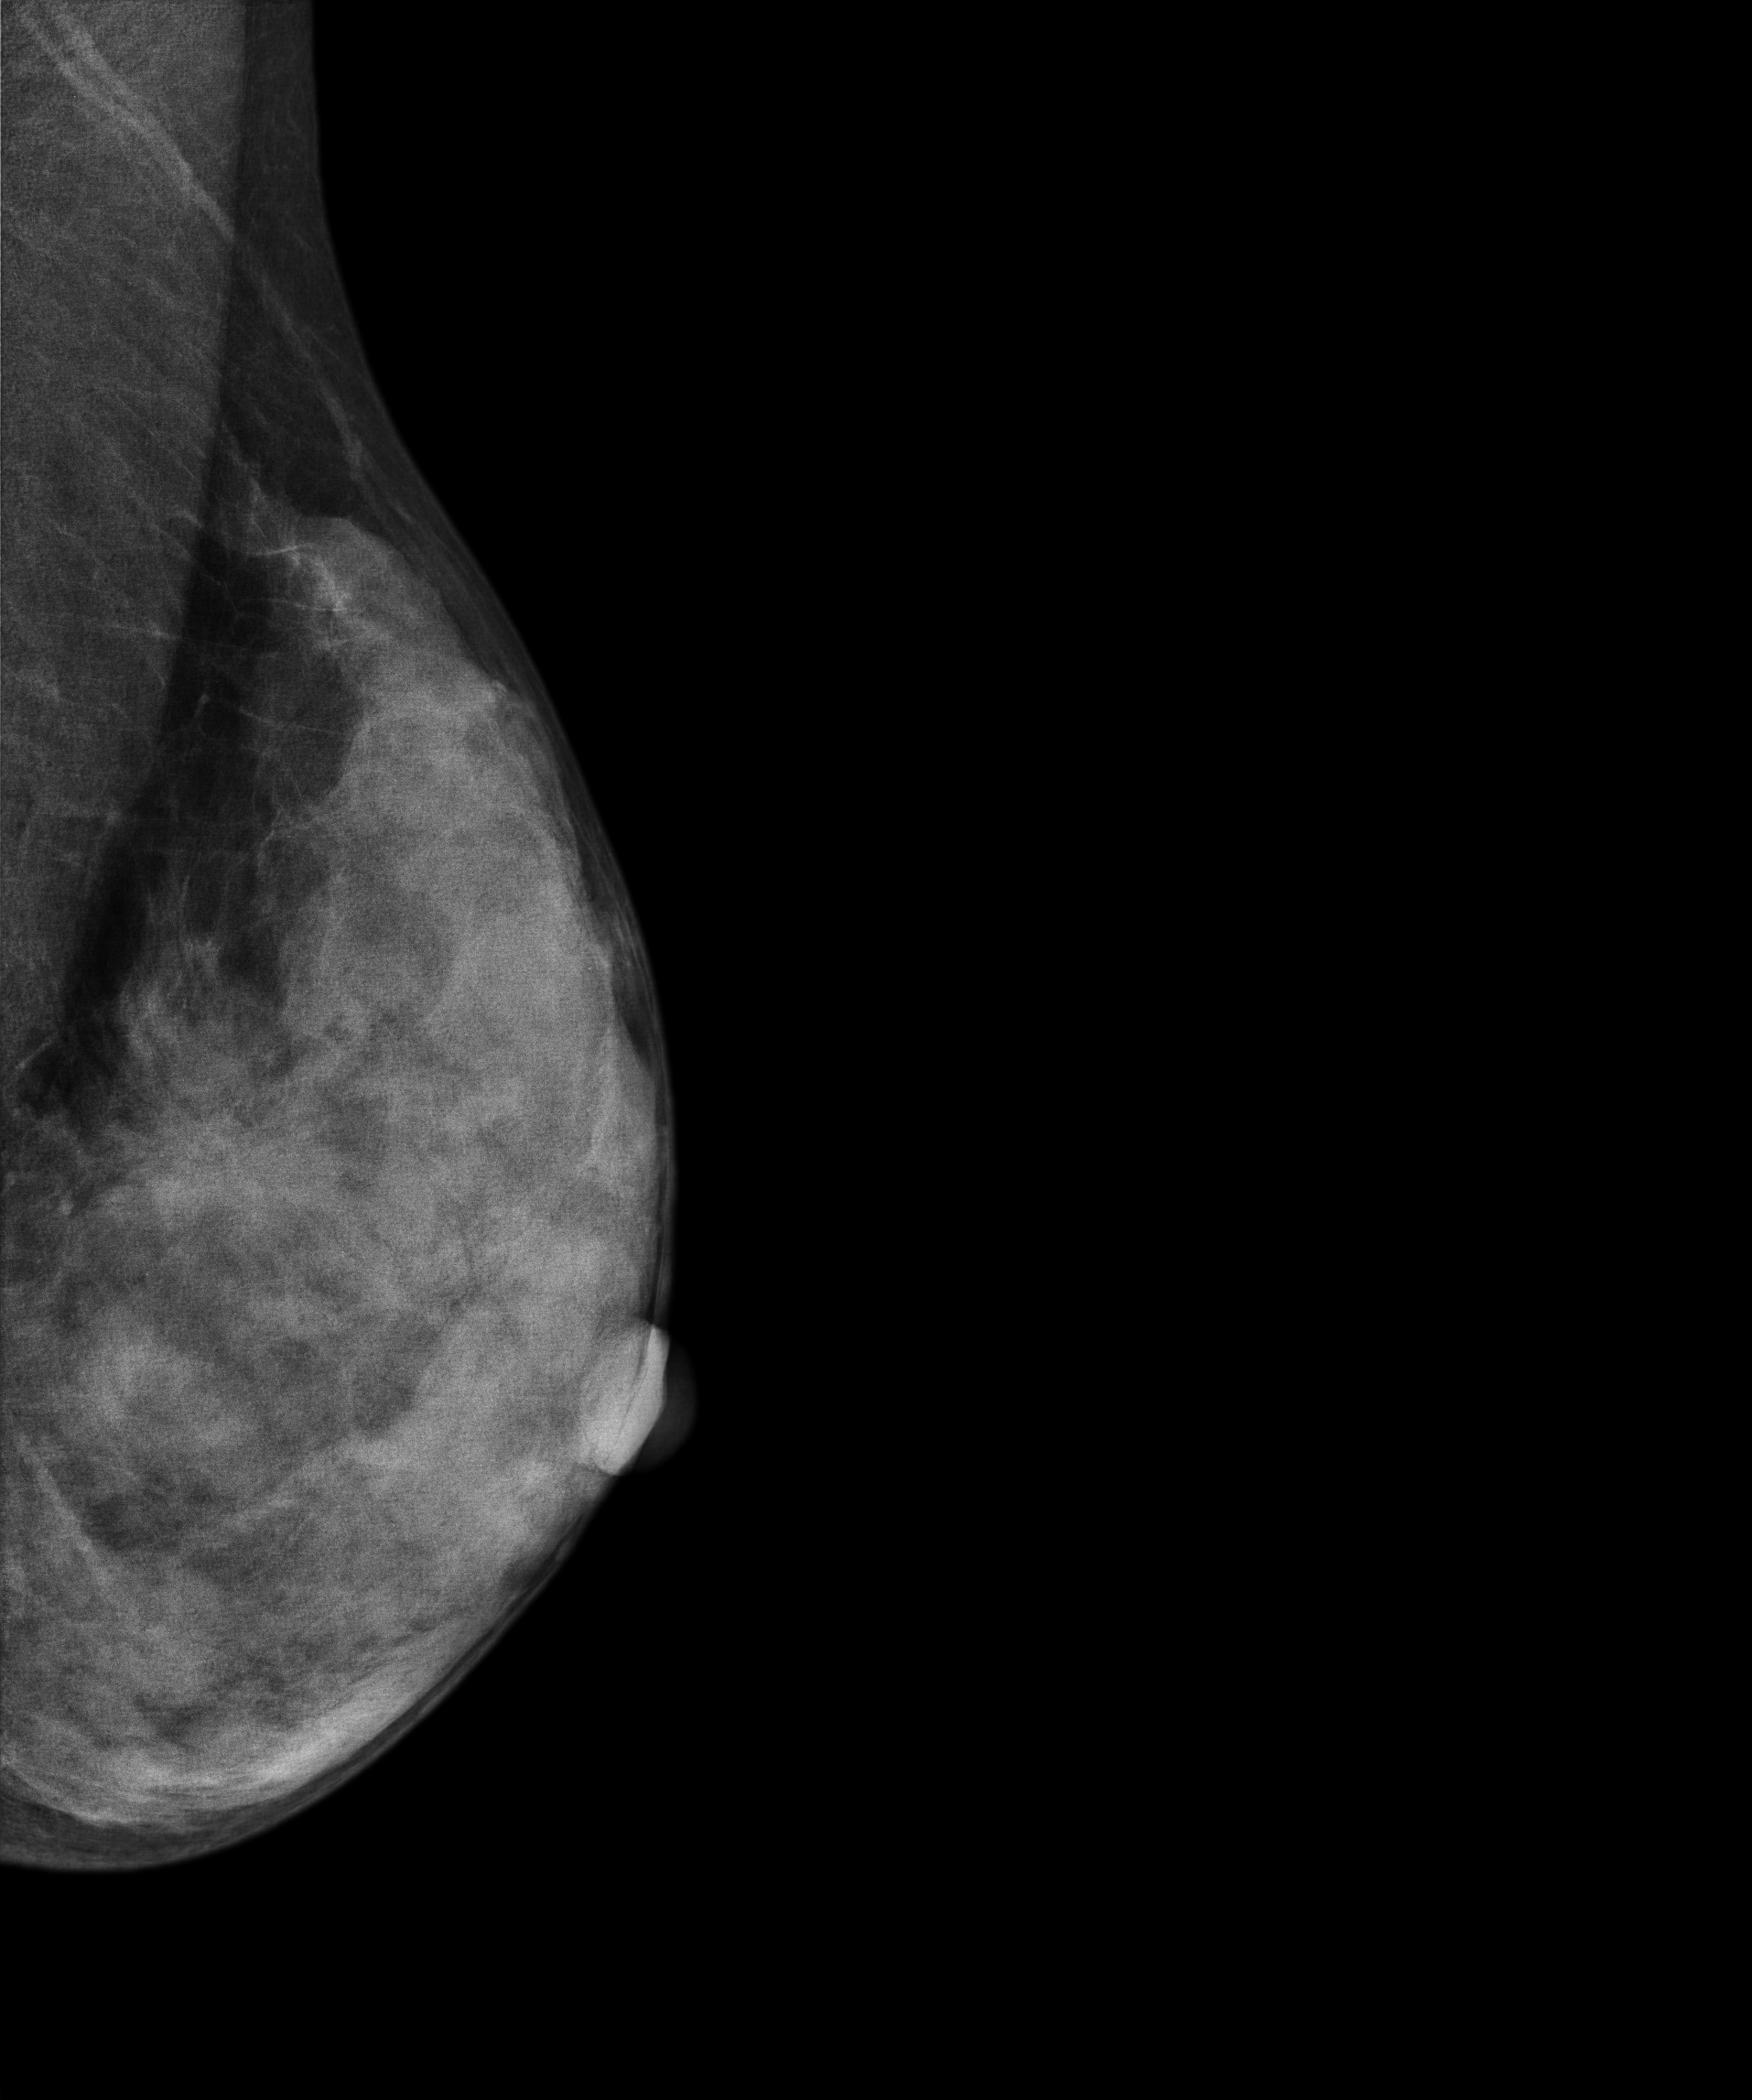
Left-breast mammogram, medio-lateral oblique. Patient age 38.
This breast has a mass, biopsy-proven malignant. Molecular subtype: luminal A.